Right-breast mammogram, cranio-caudal. 72-year-old patient.
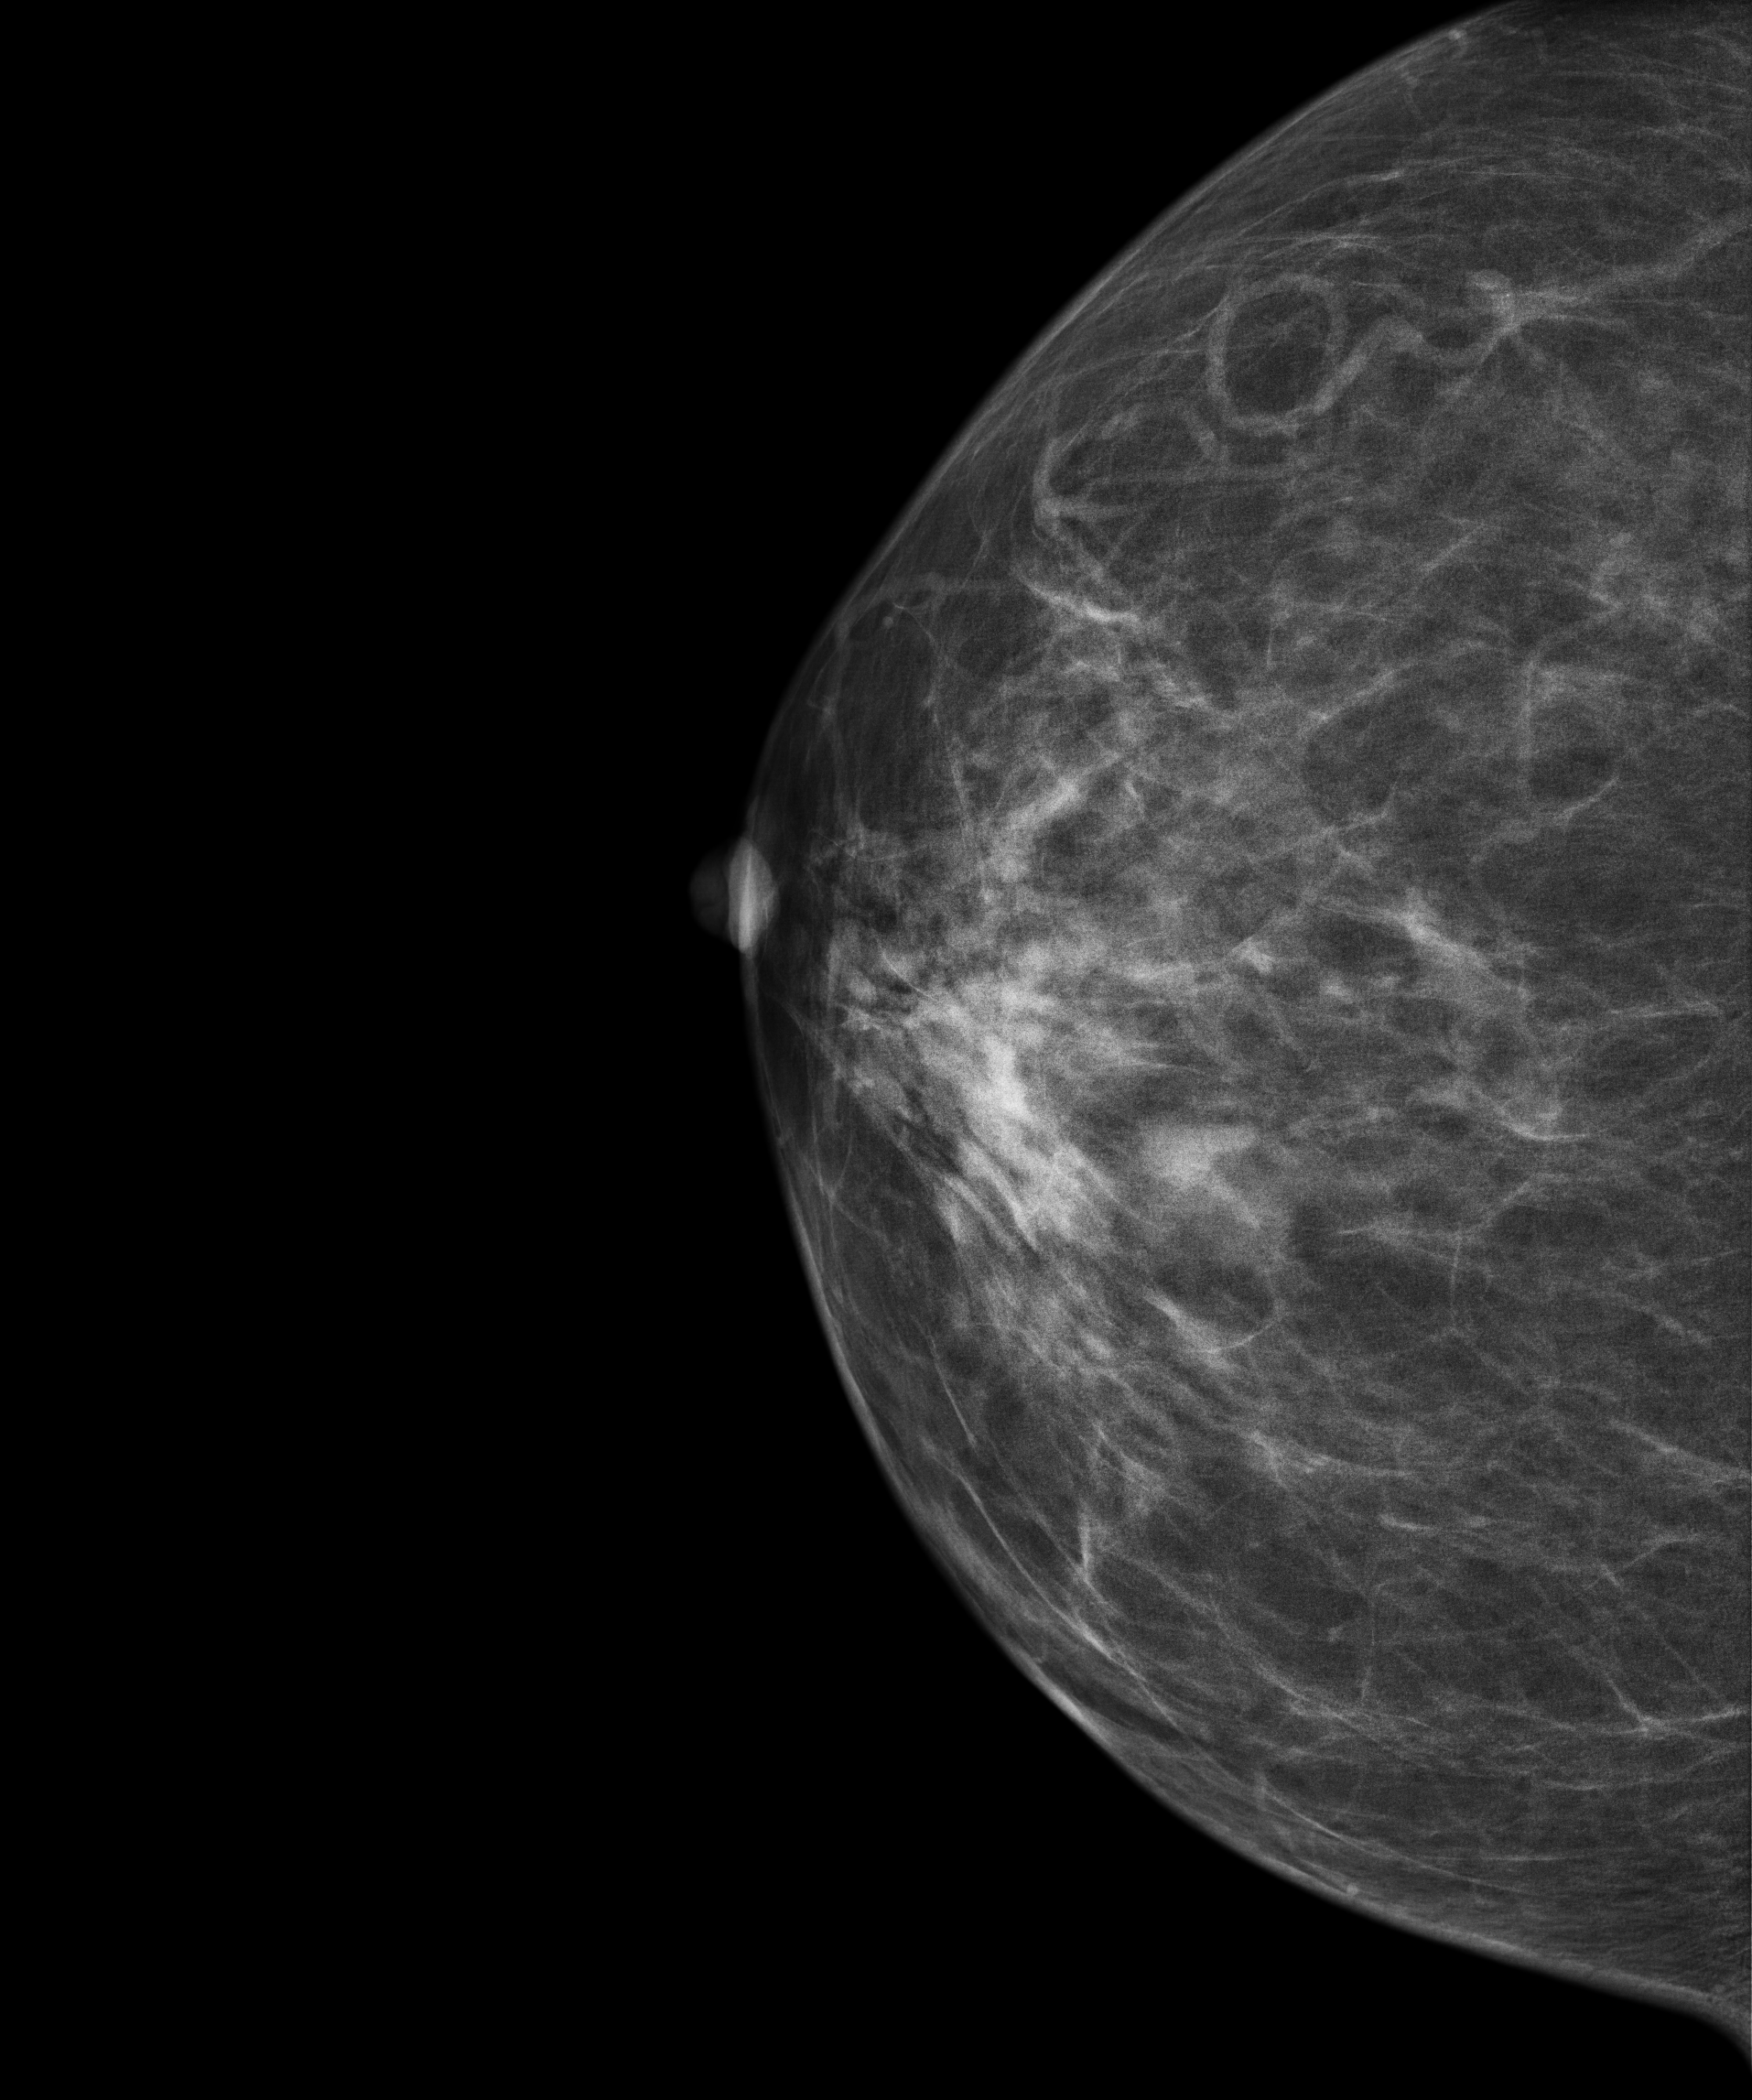
Contralateral breast — no documented abnormality on this side.